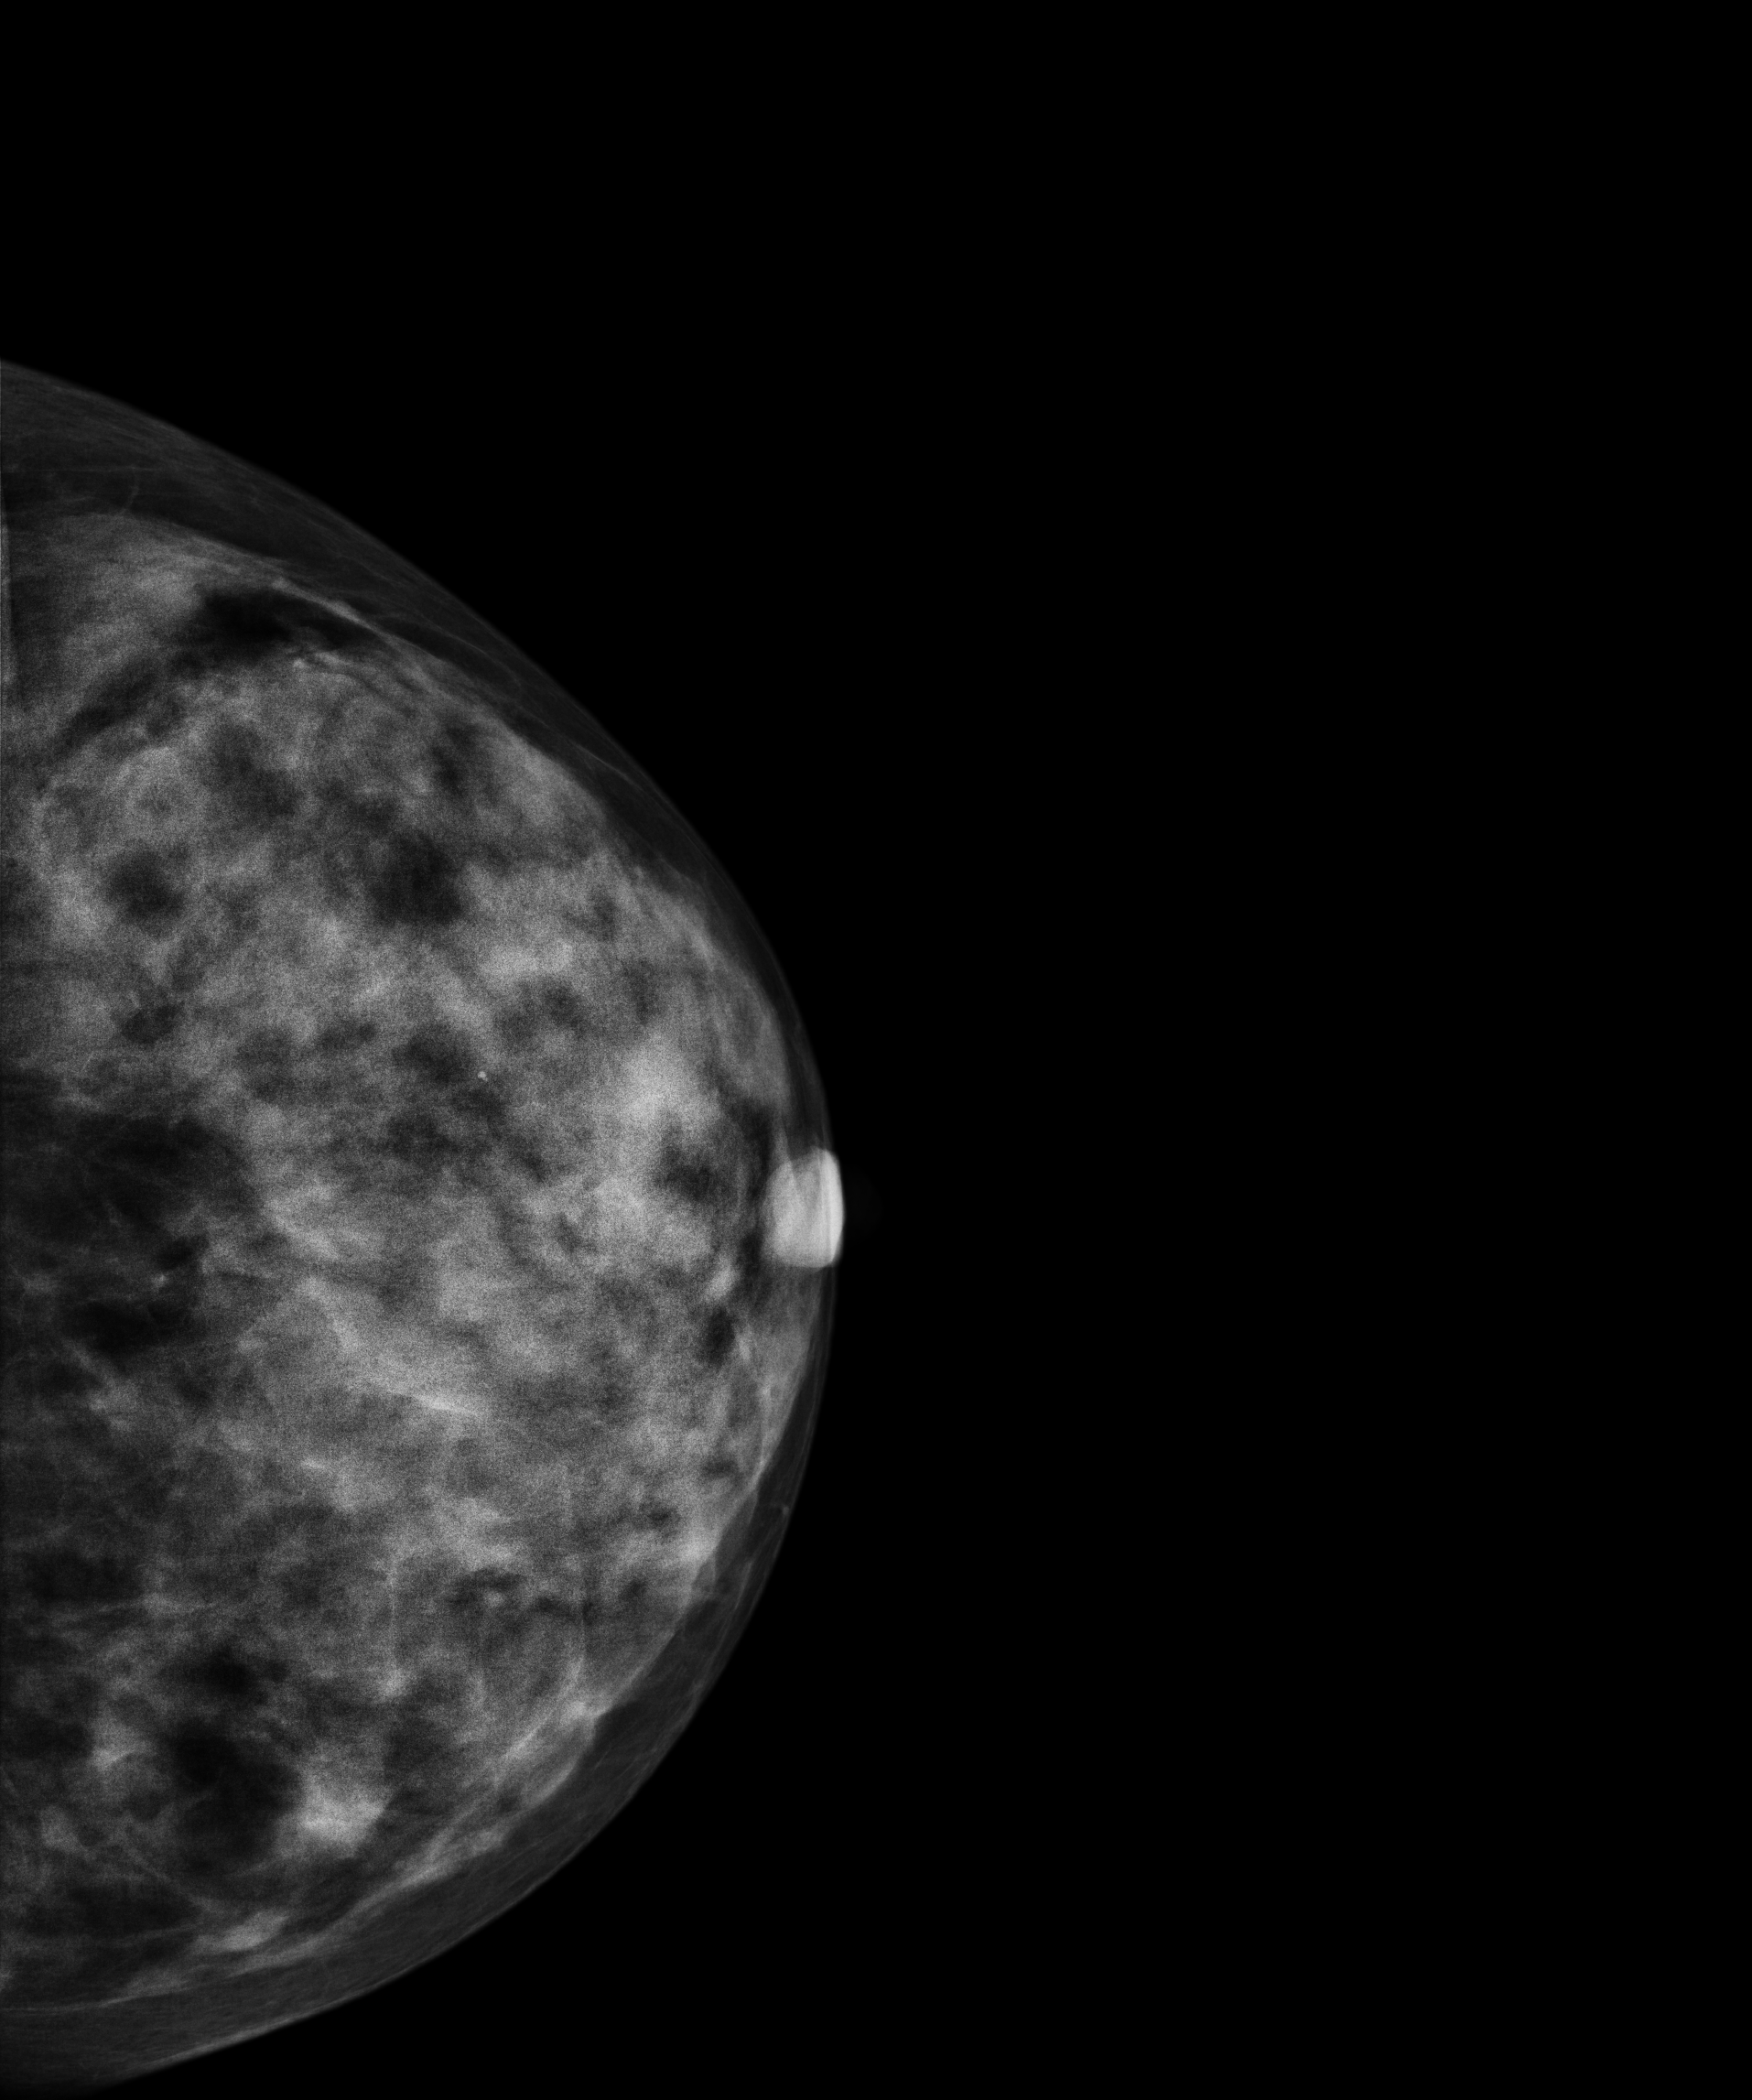
Left-breast mammogram, CC. Patient age 43.
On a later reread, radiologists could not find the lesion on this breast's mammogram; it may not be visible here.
This breast has a mass, biopsy-confirmed benign.